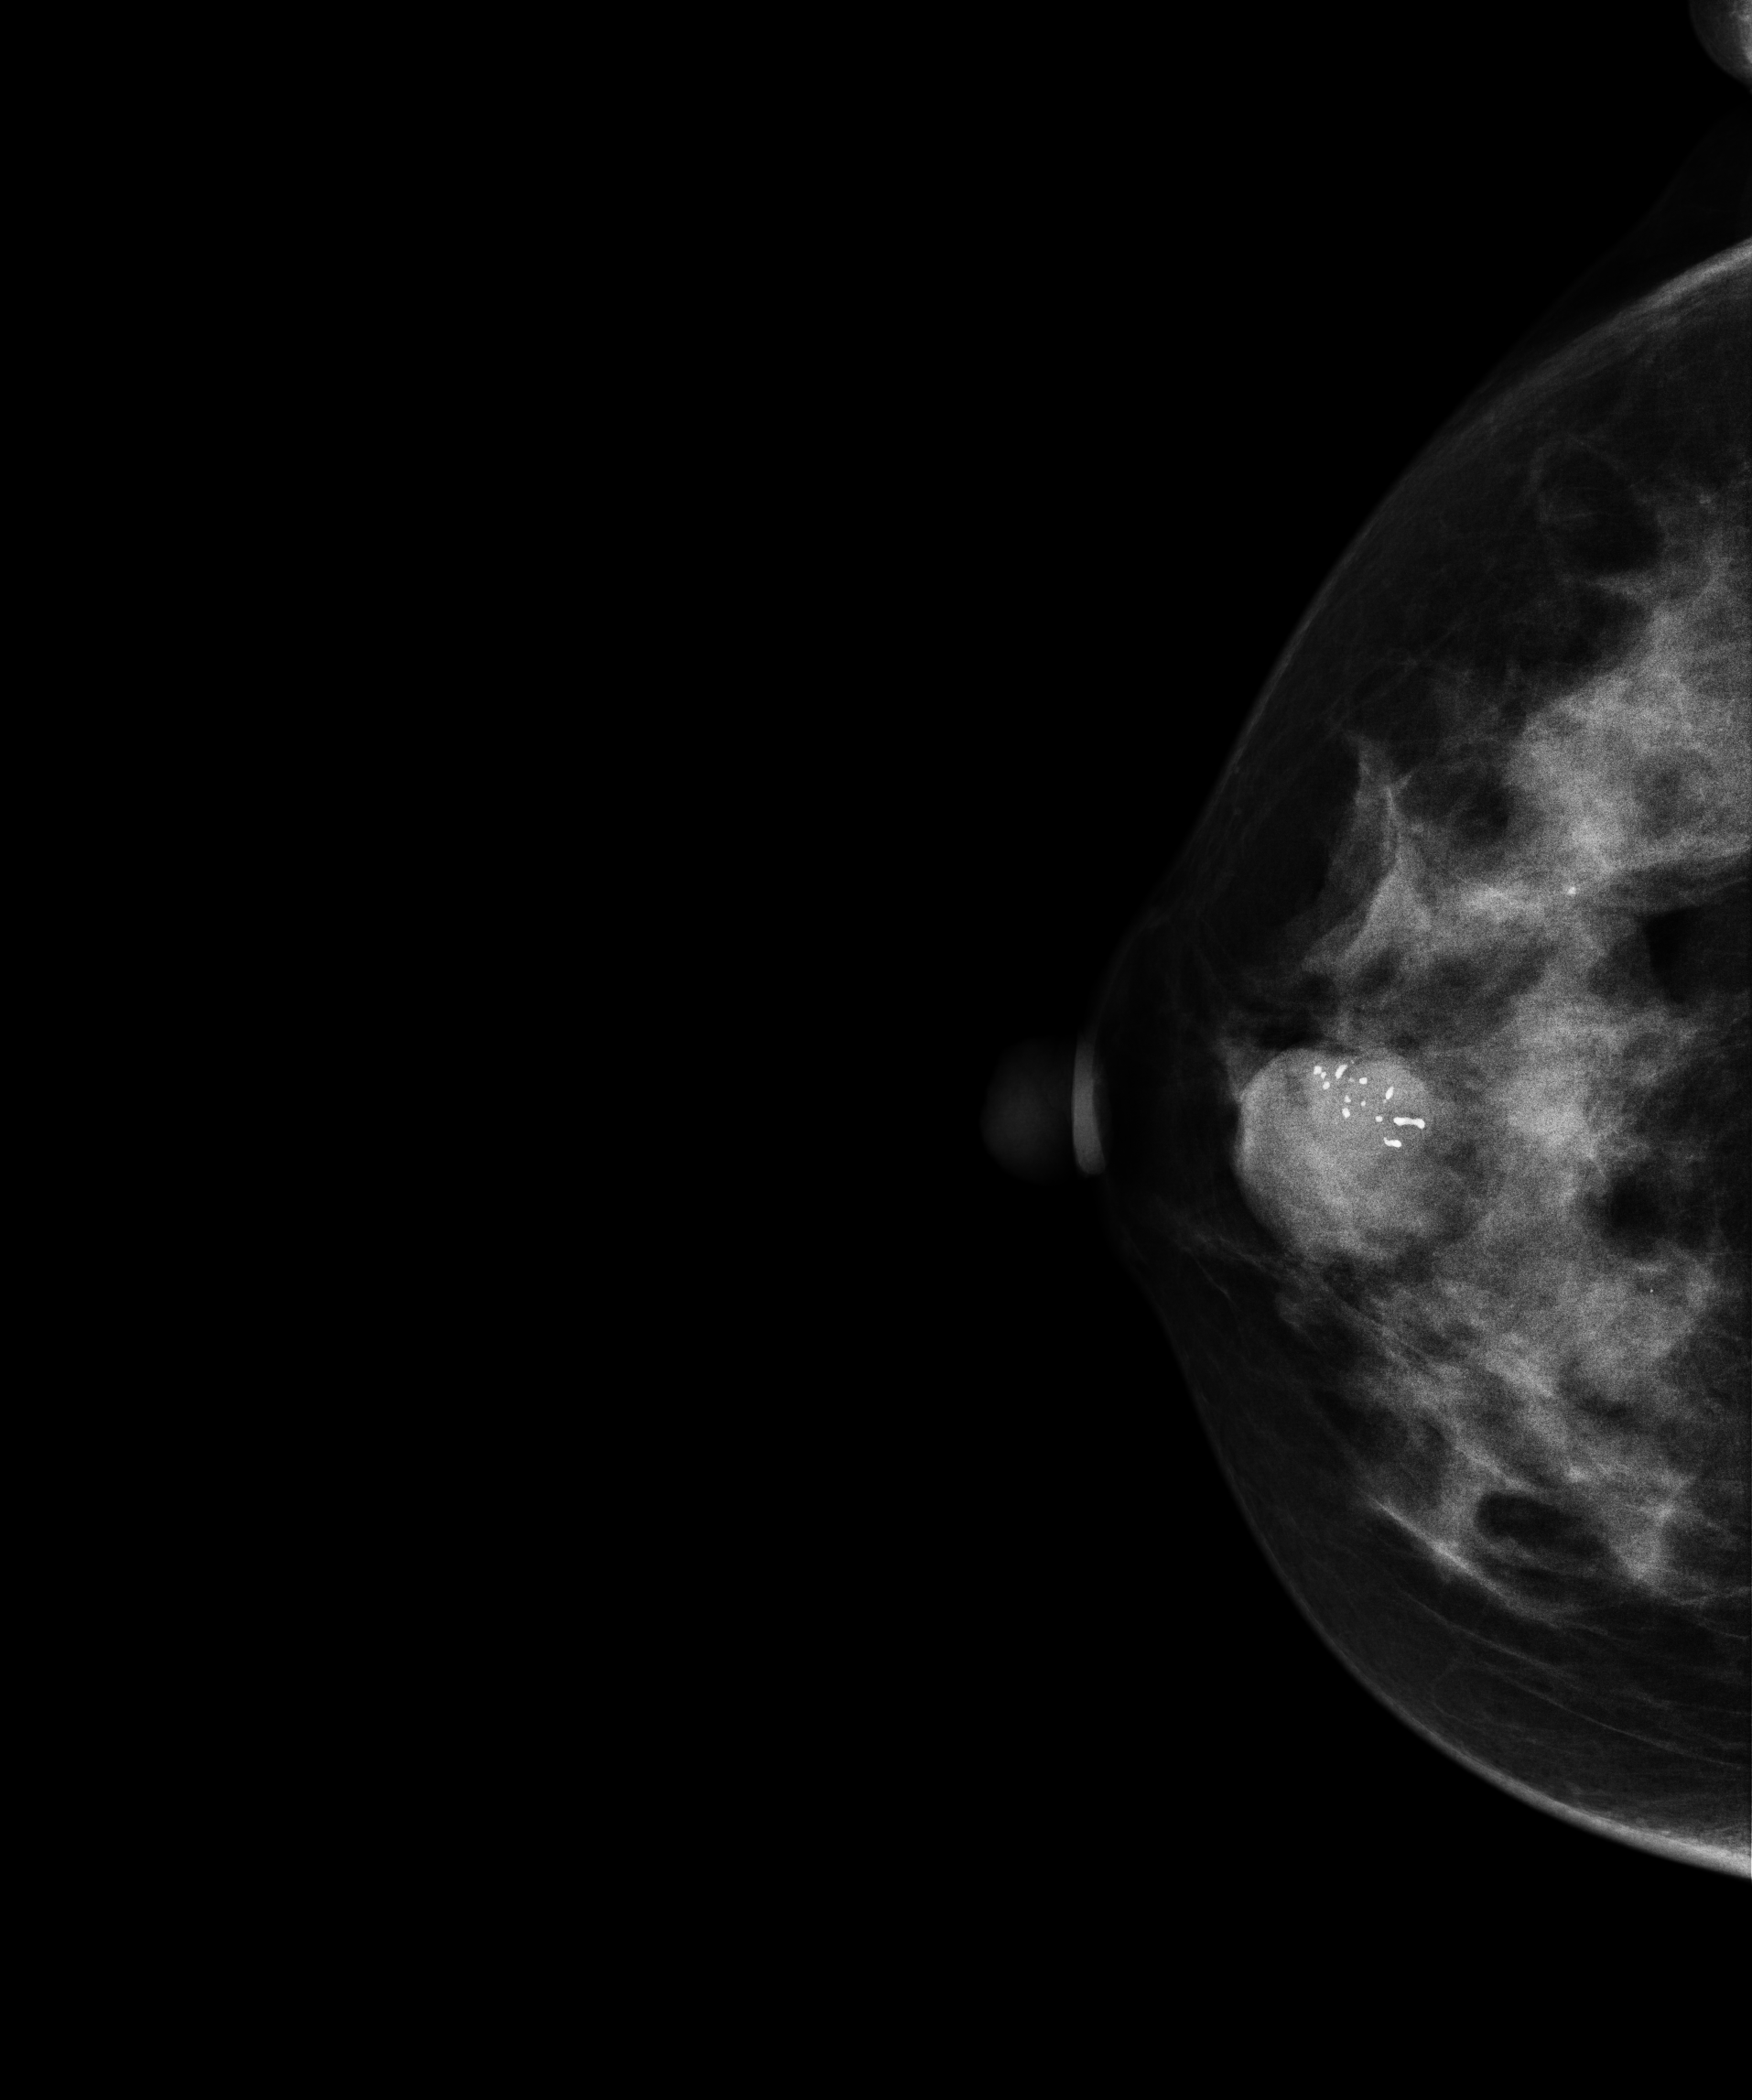
Mammogram — right cranio-caudal. 40 y/o patient.
This breast has a mass and calcifications, biopsy-proven benign.